Digital mammography. Left breast, CC projection. 53 y/o patient.
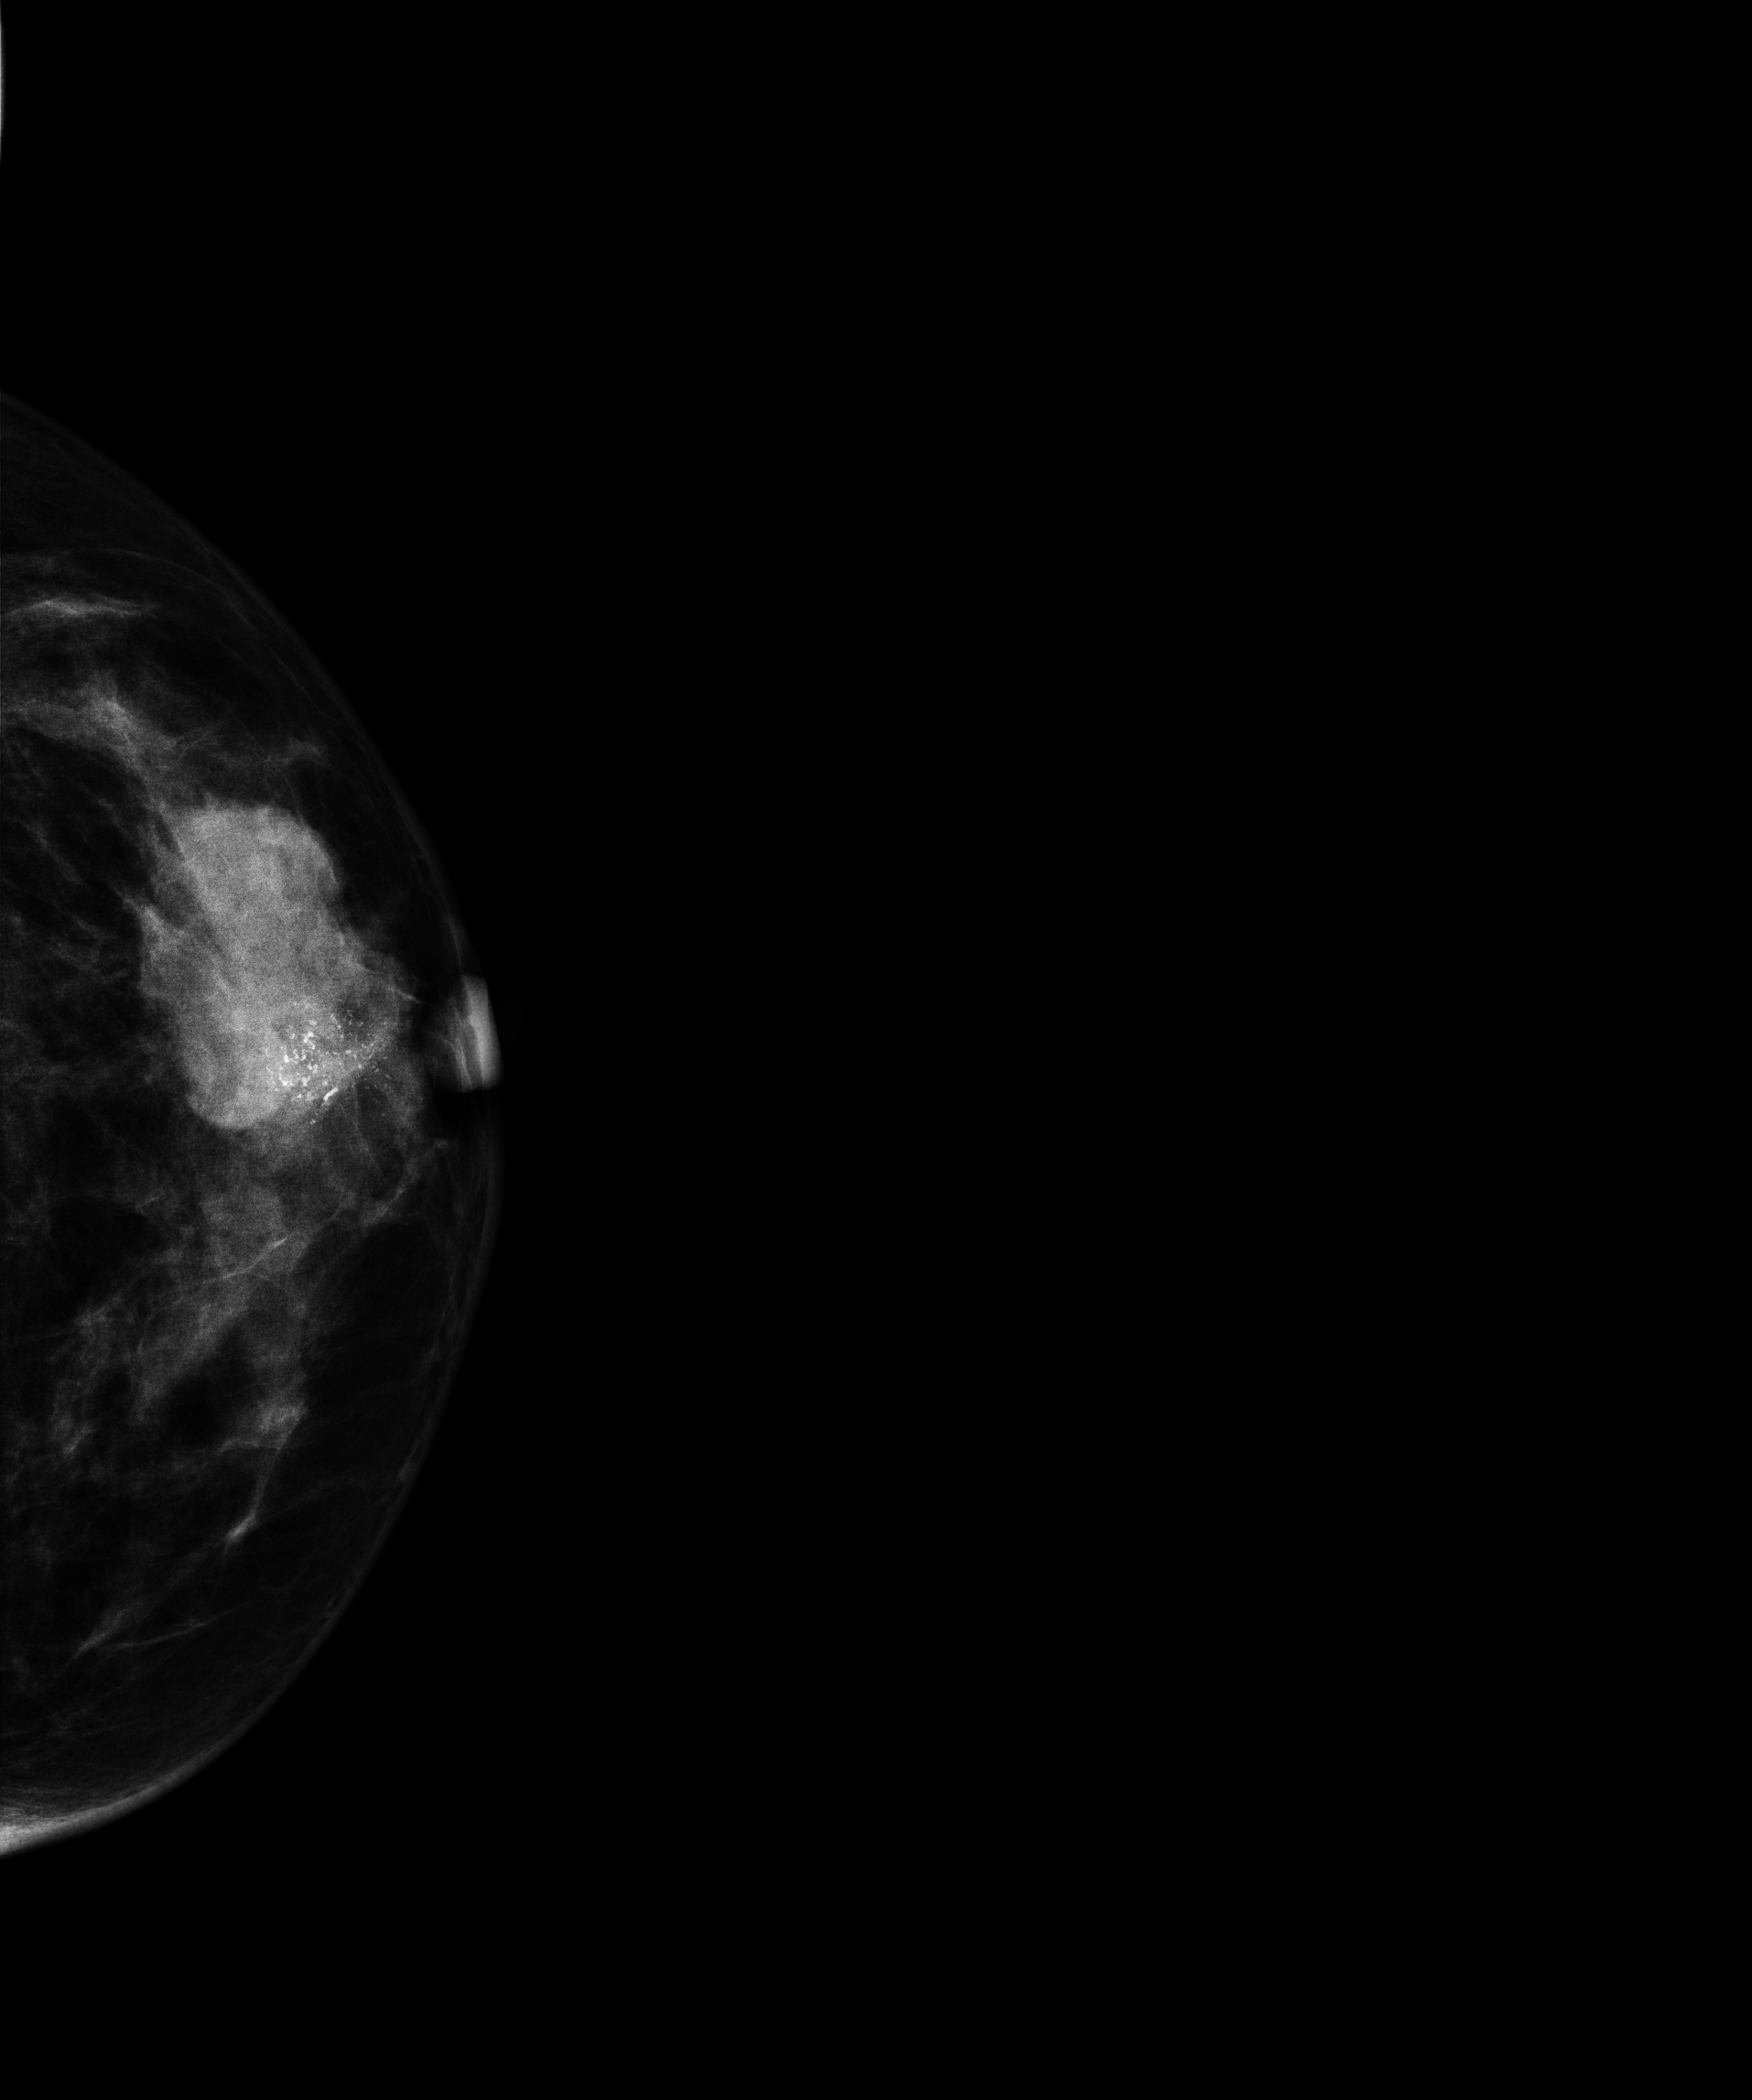
This breast has a mass and calcifications, histologically confirmed malignant.